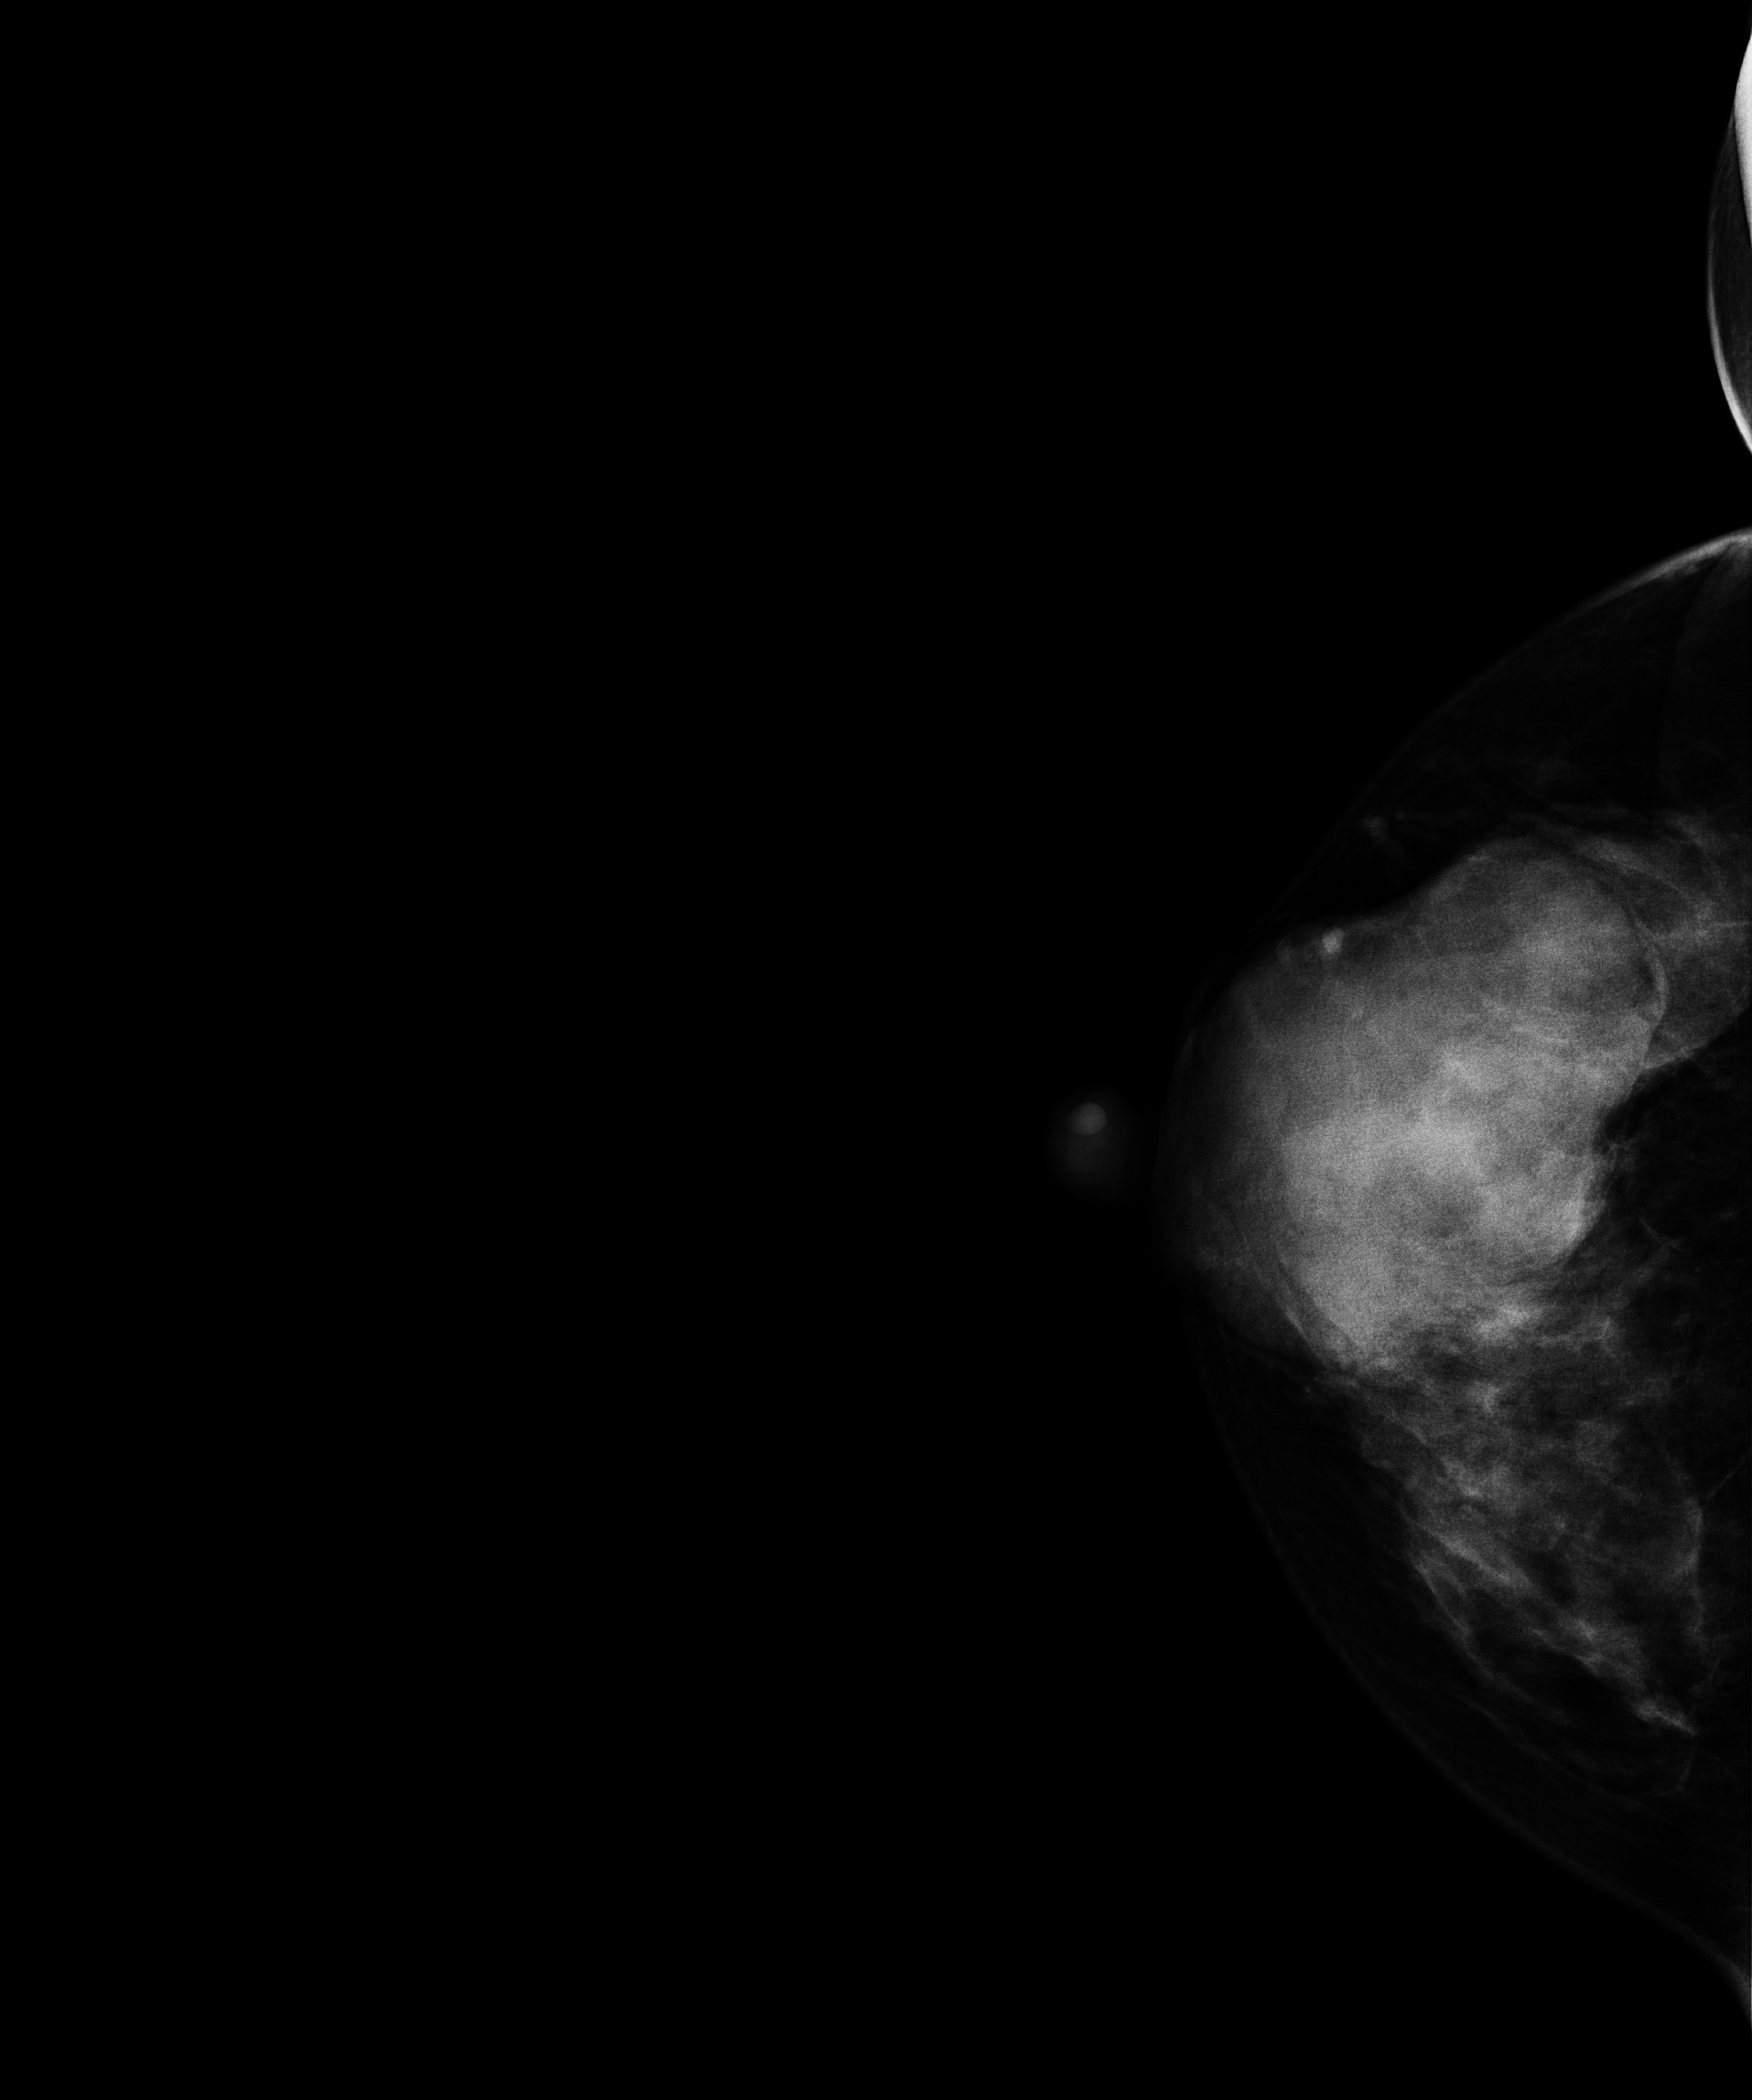
Cranio-caudal mammogram of the right breast. 38 y/o patient.
This breast has a mass, pathology-confirmed benign.